Digital mammography. Left breast, medio-lateral oblique projection. Patient age 41.
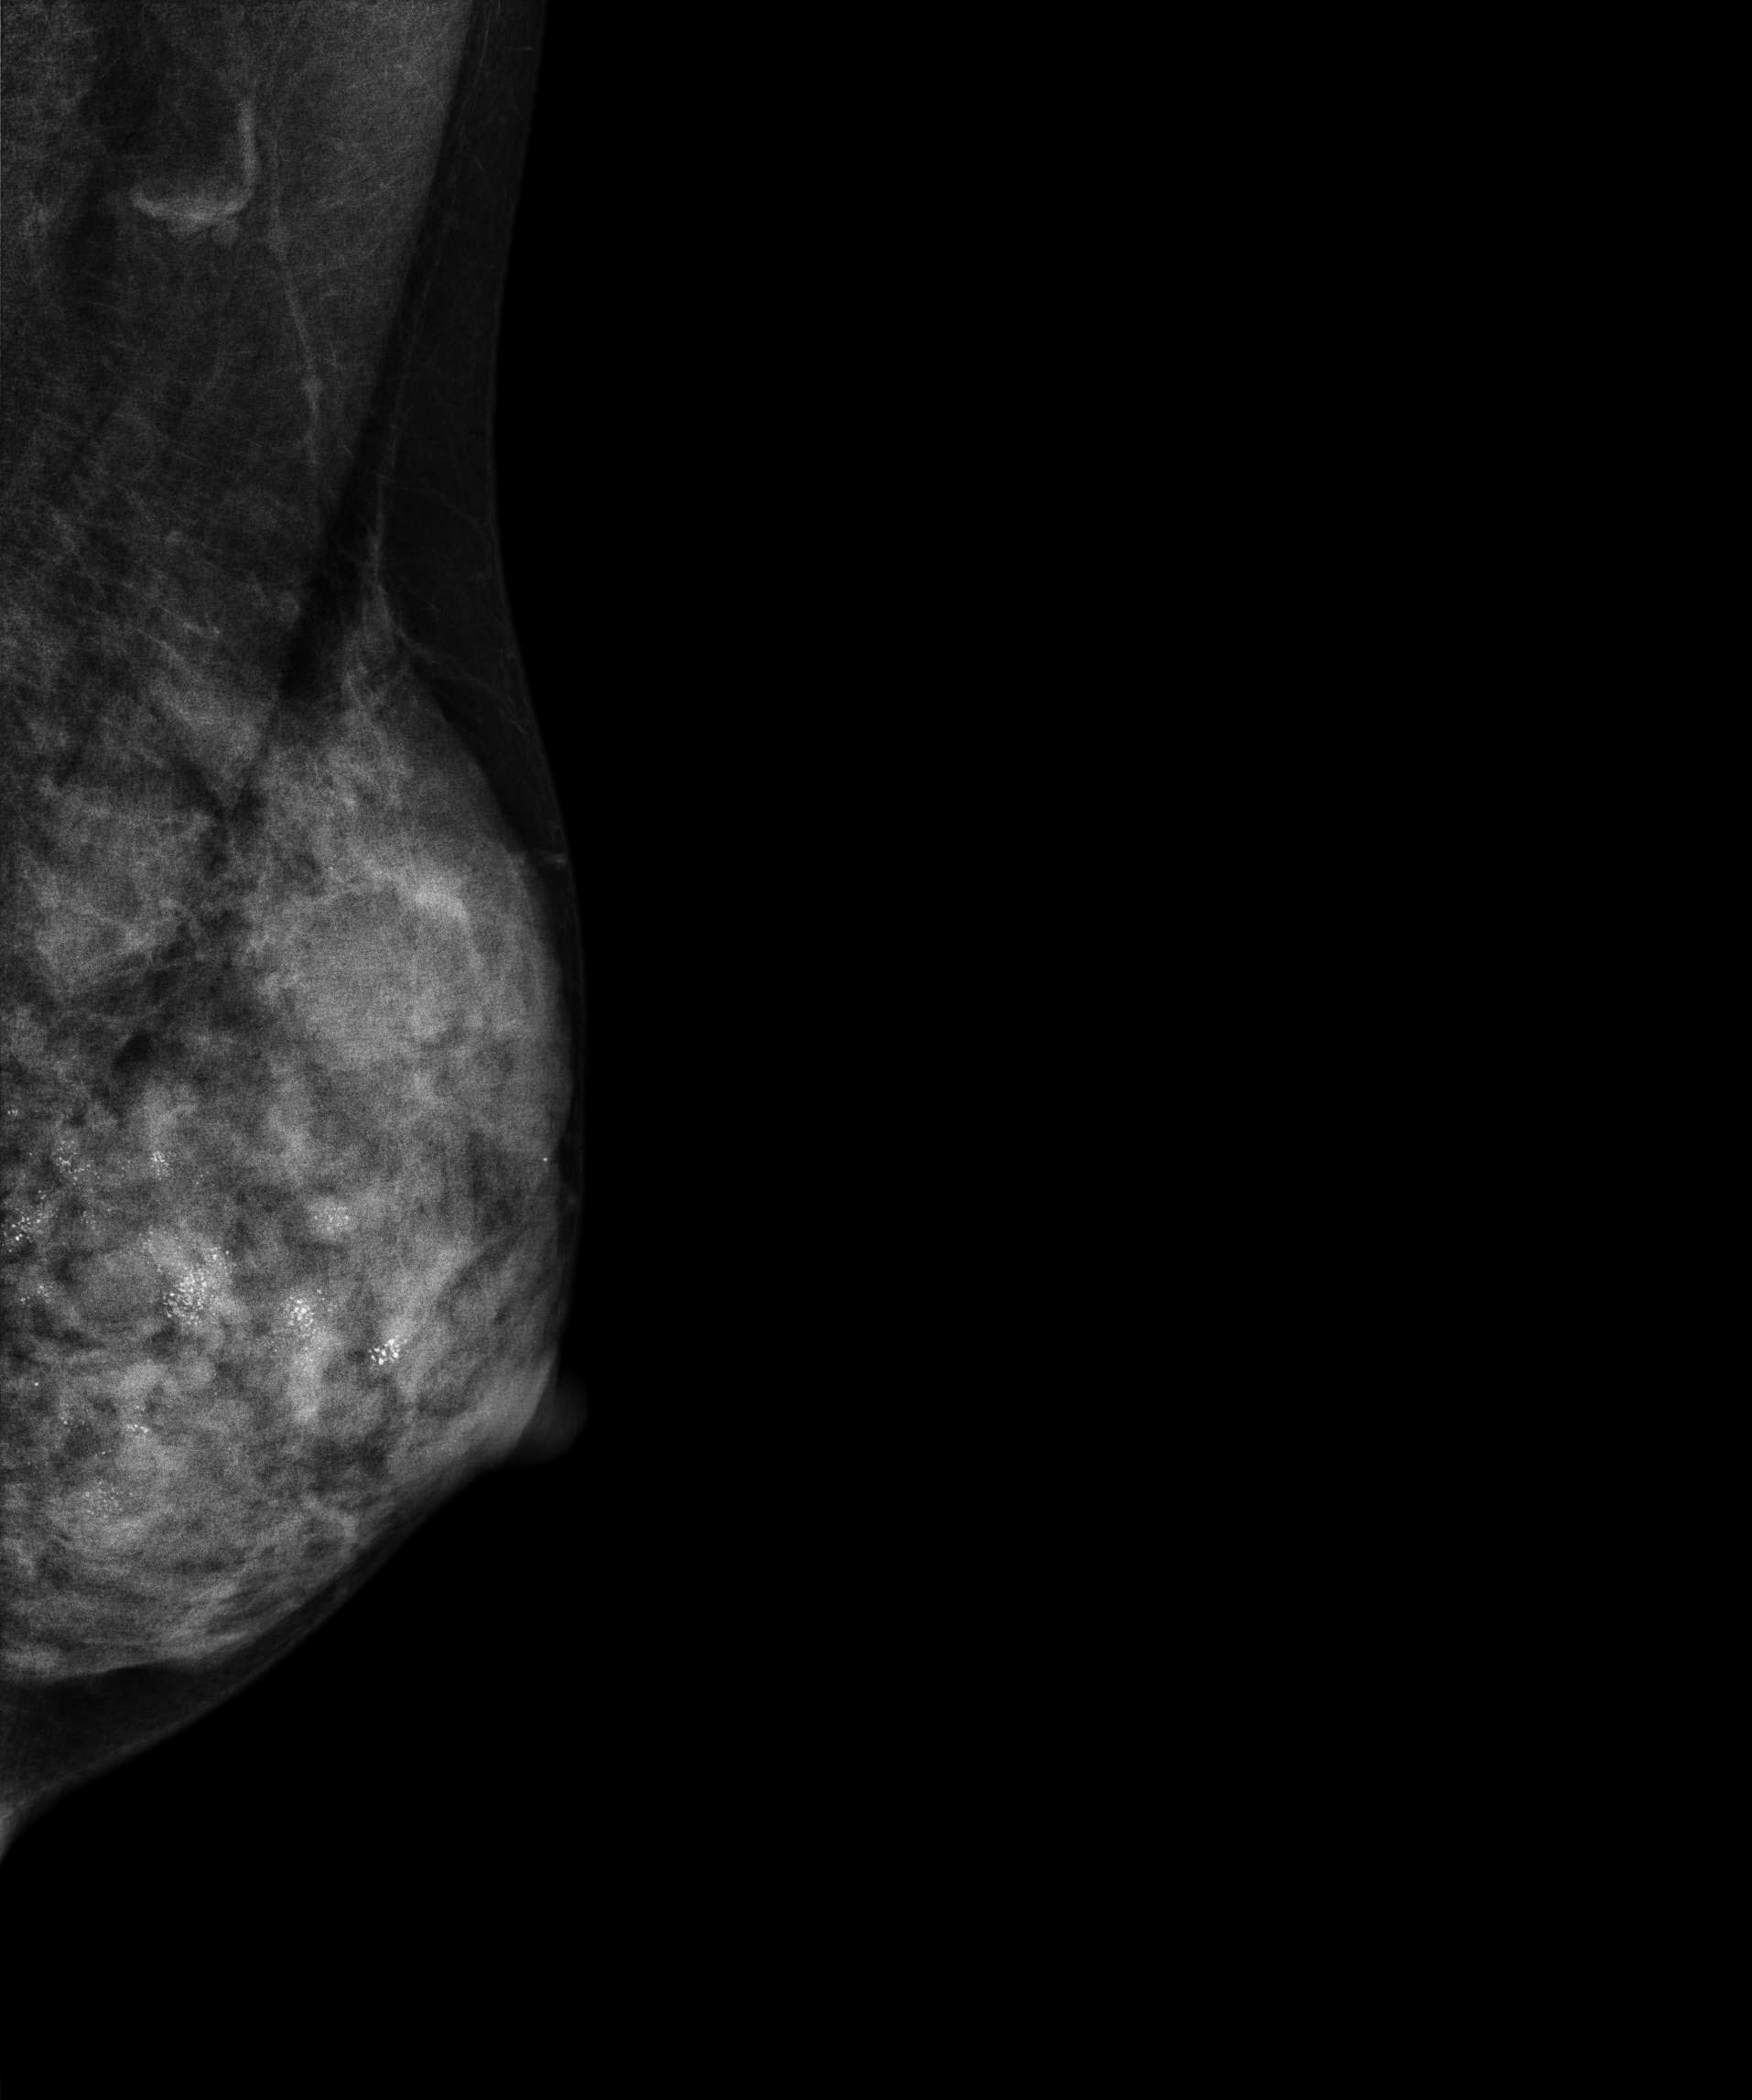
This breast has calcifications, biopsy-confirmed malignant.